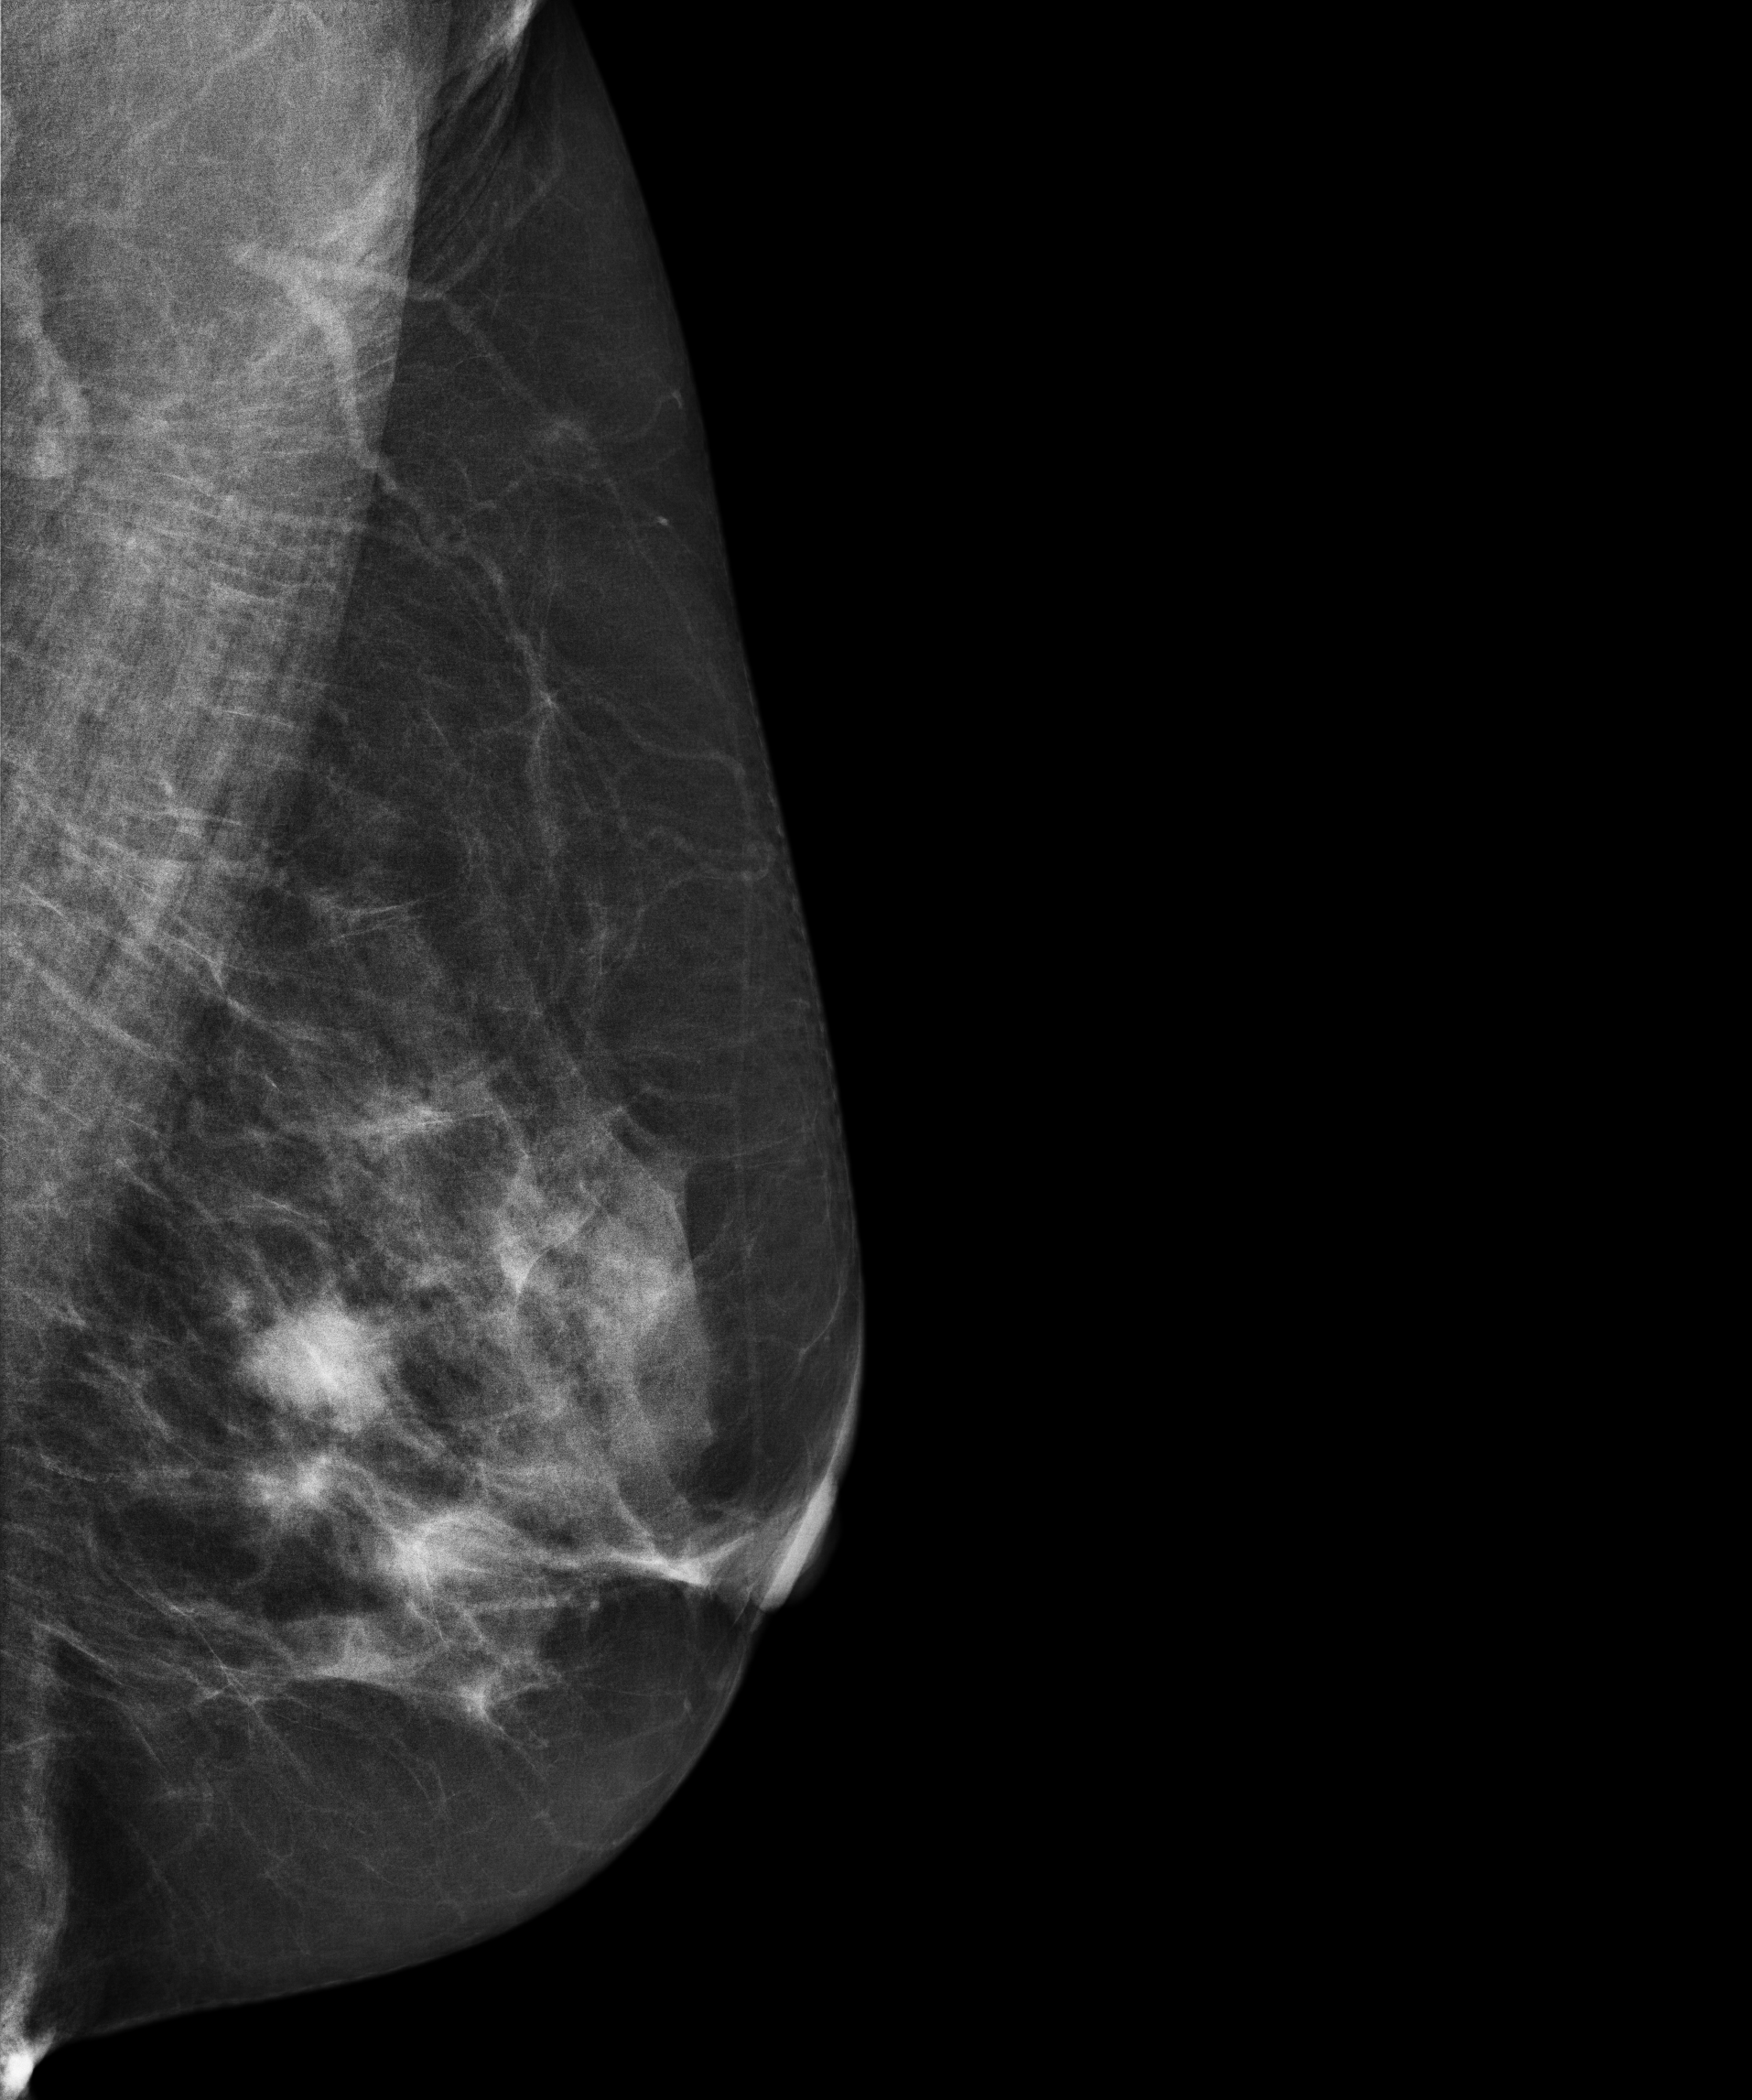
MLO mammogram of the left breast. Patient age 59.
This breast has a mass, histologically confirmed malignant. Molecular subtype: luminal B.